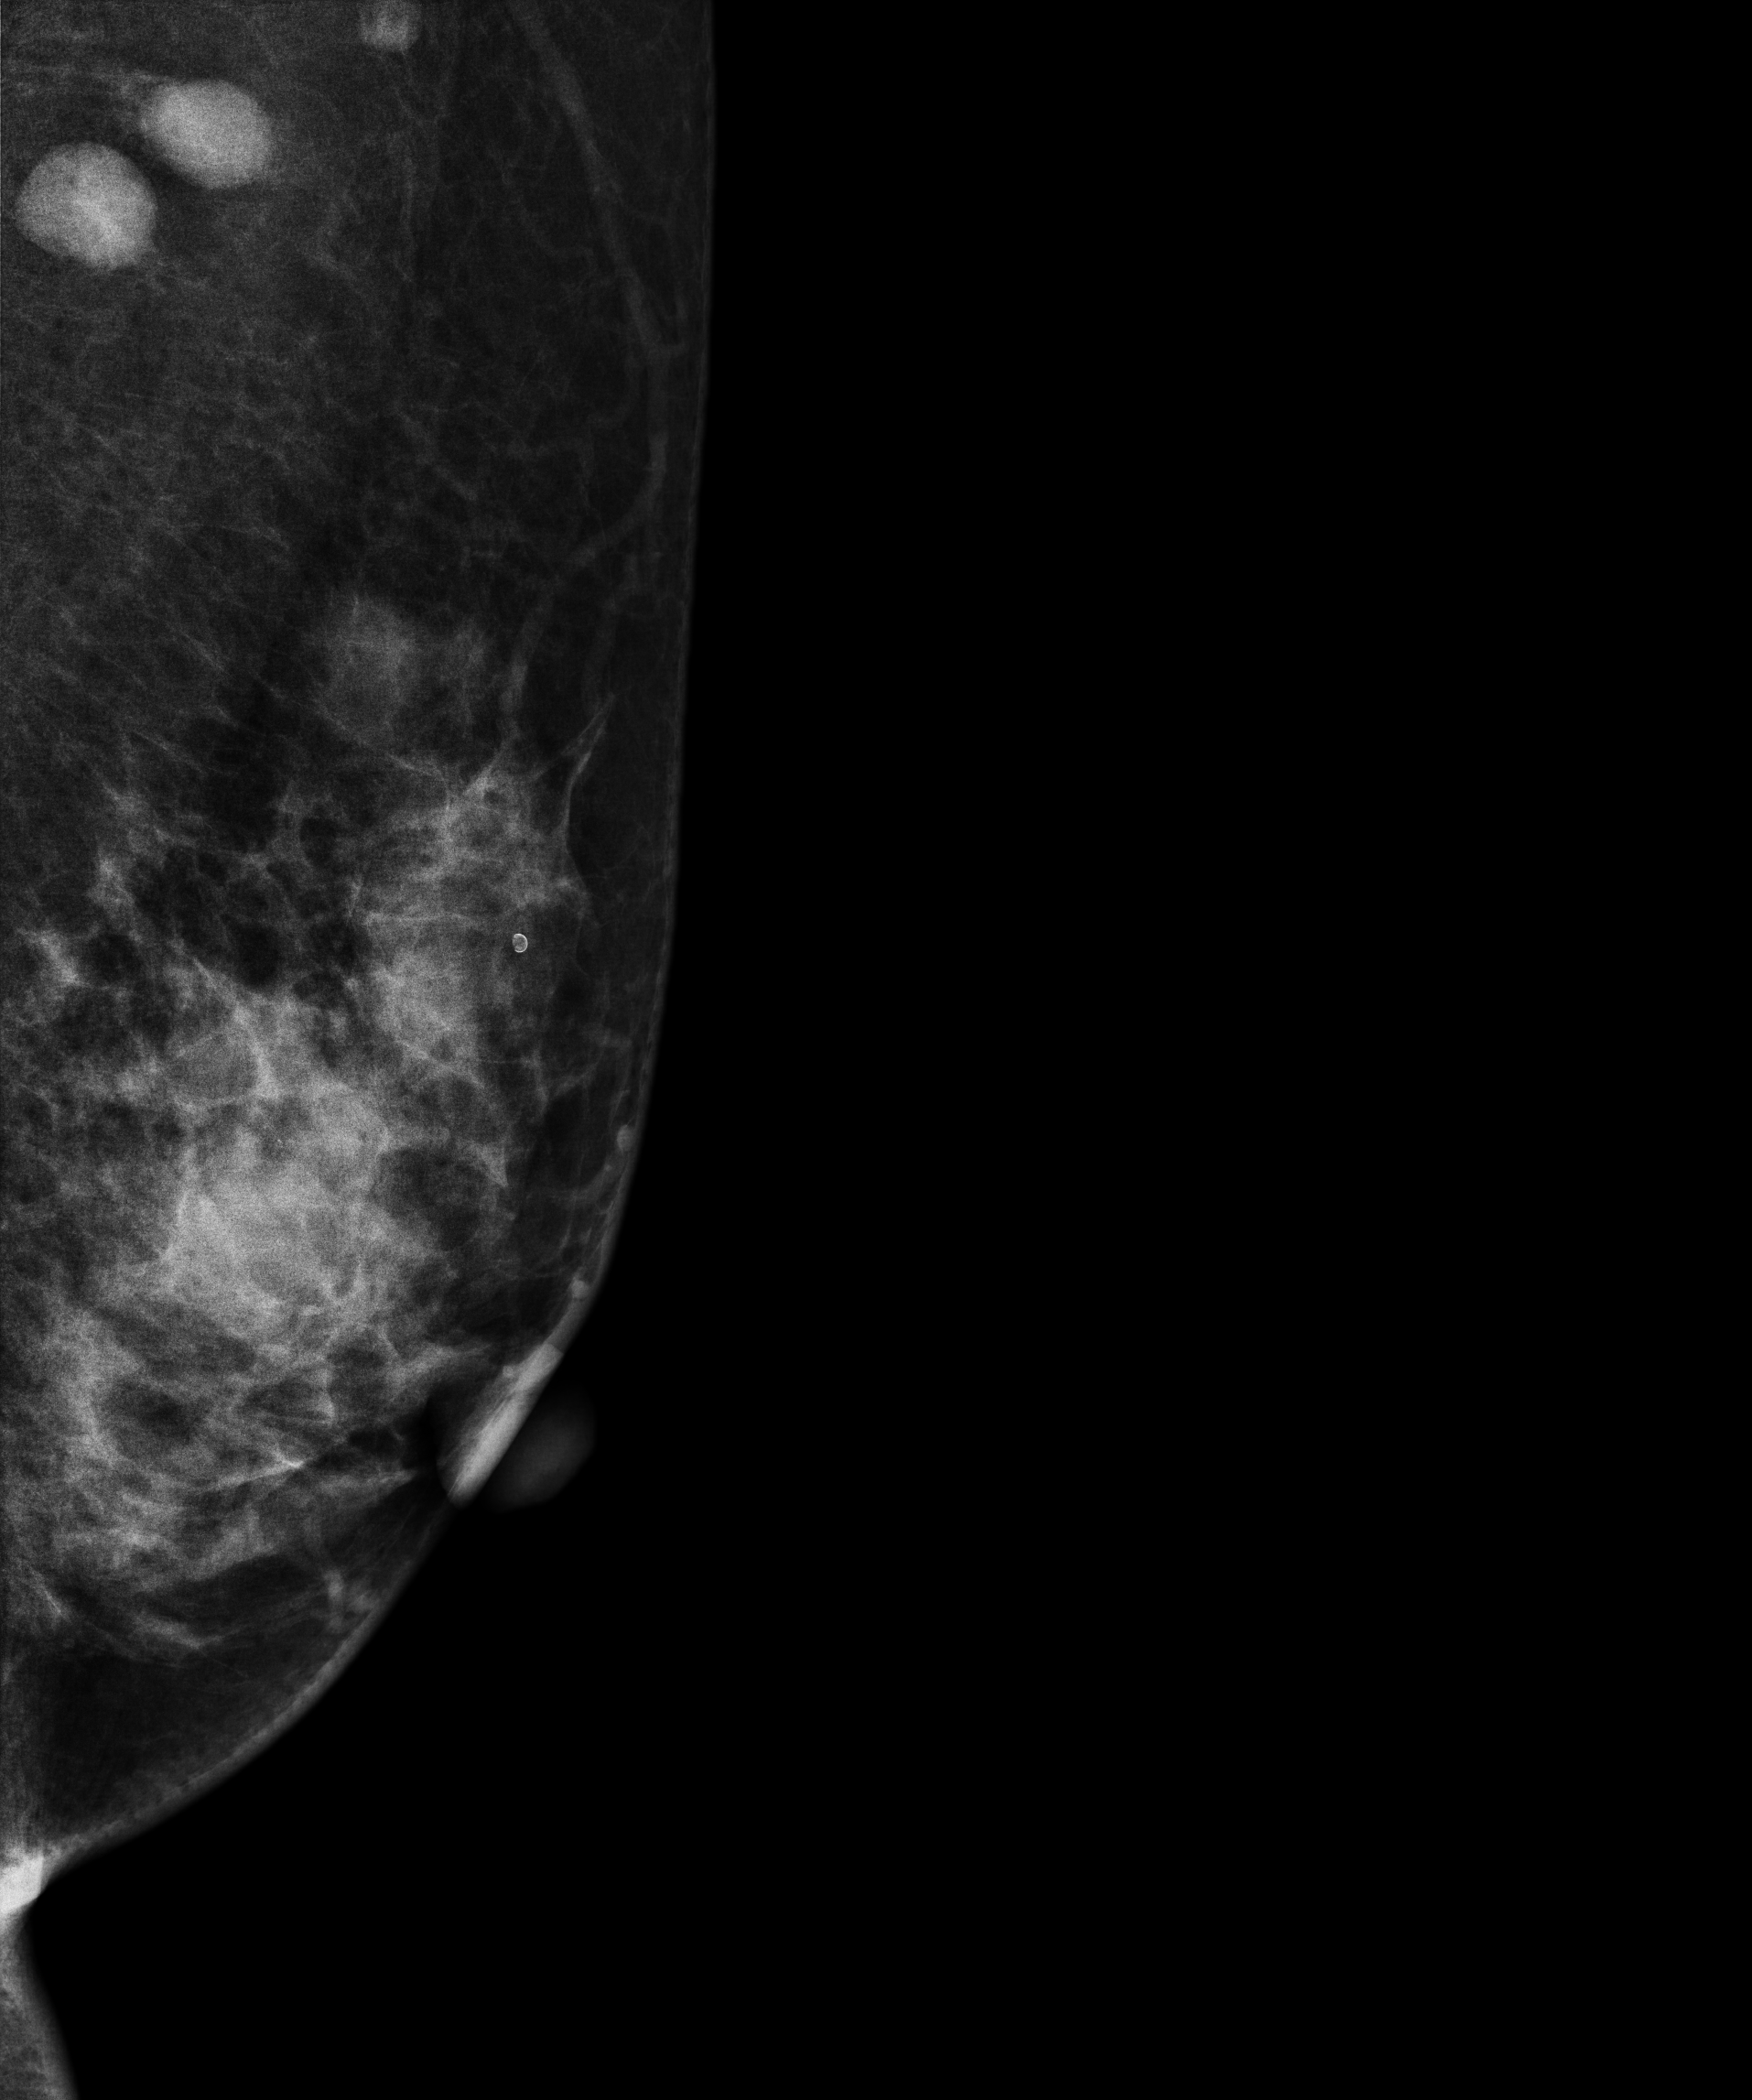
Left-breast mammogram, MLO. 52-year-old patient.
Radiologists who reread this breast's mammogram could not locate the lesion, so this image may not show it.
This breast has a mass, pathology-confirmed malignant. Molecular subtype: HER2-enriched.